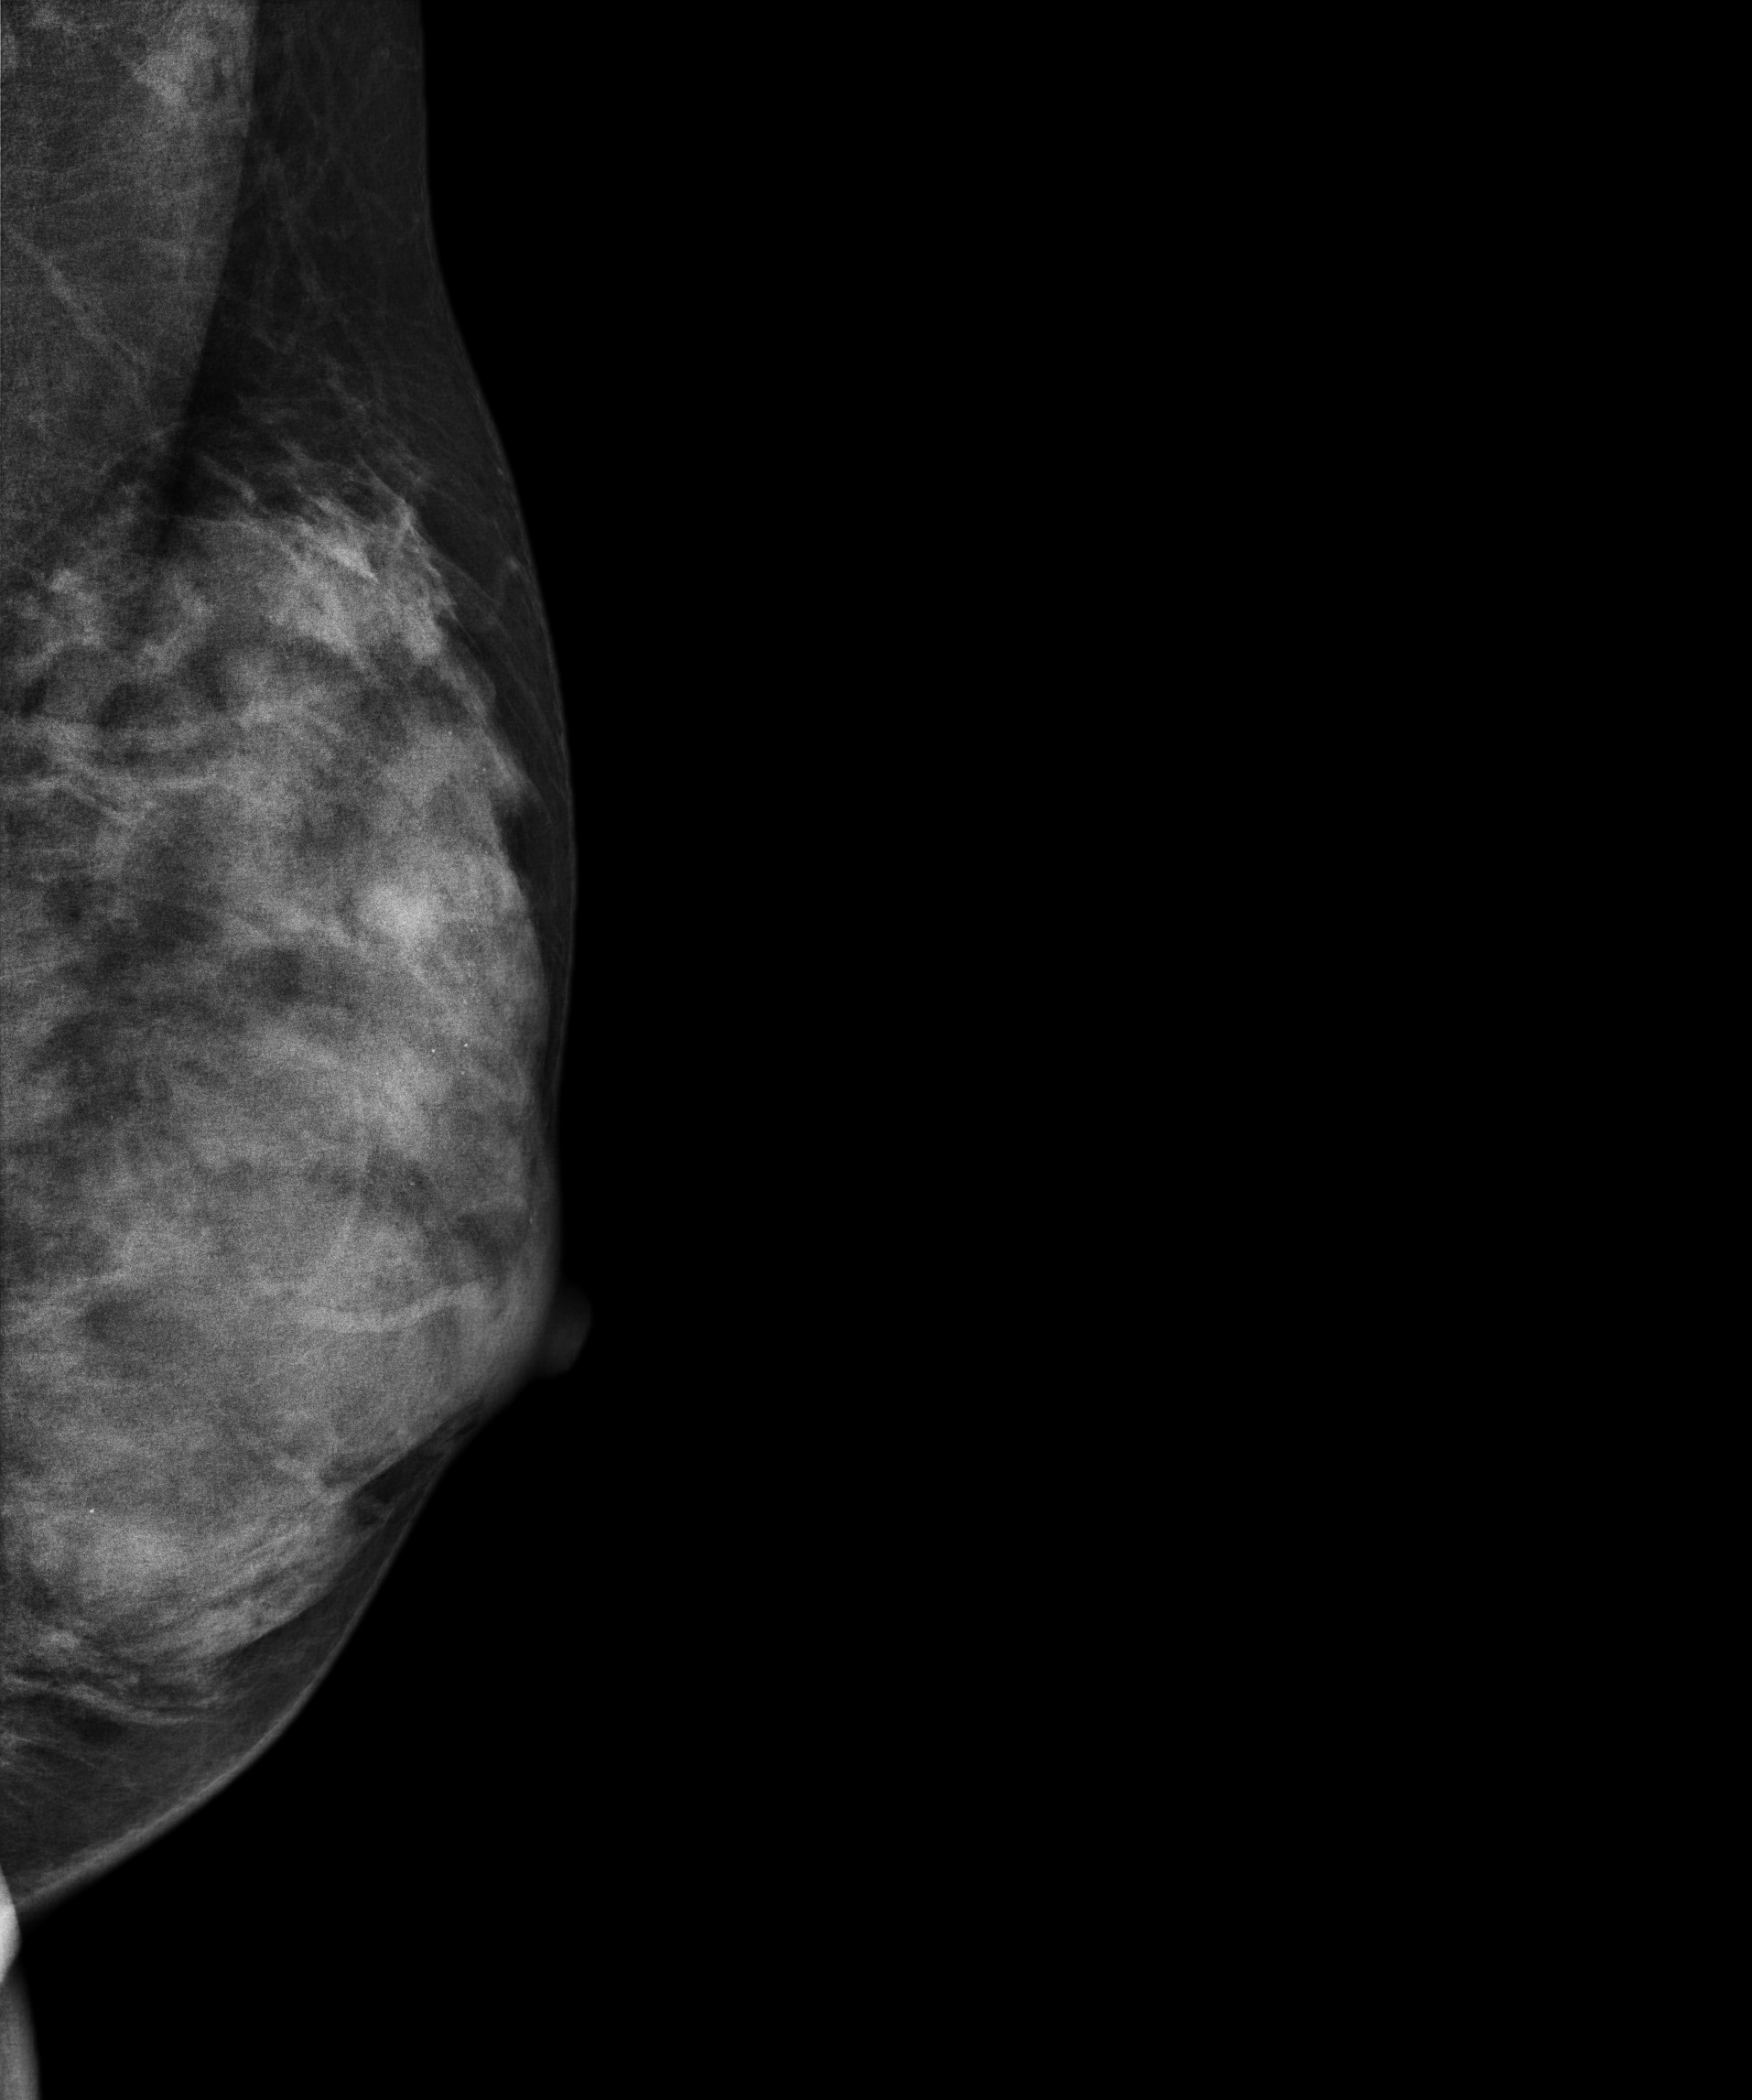
Left-breast mammogram, medio-lateral oblique. 22 y/o patient.
This breast has calcifications, pathology-confirmed benign.